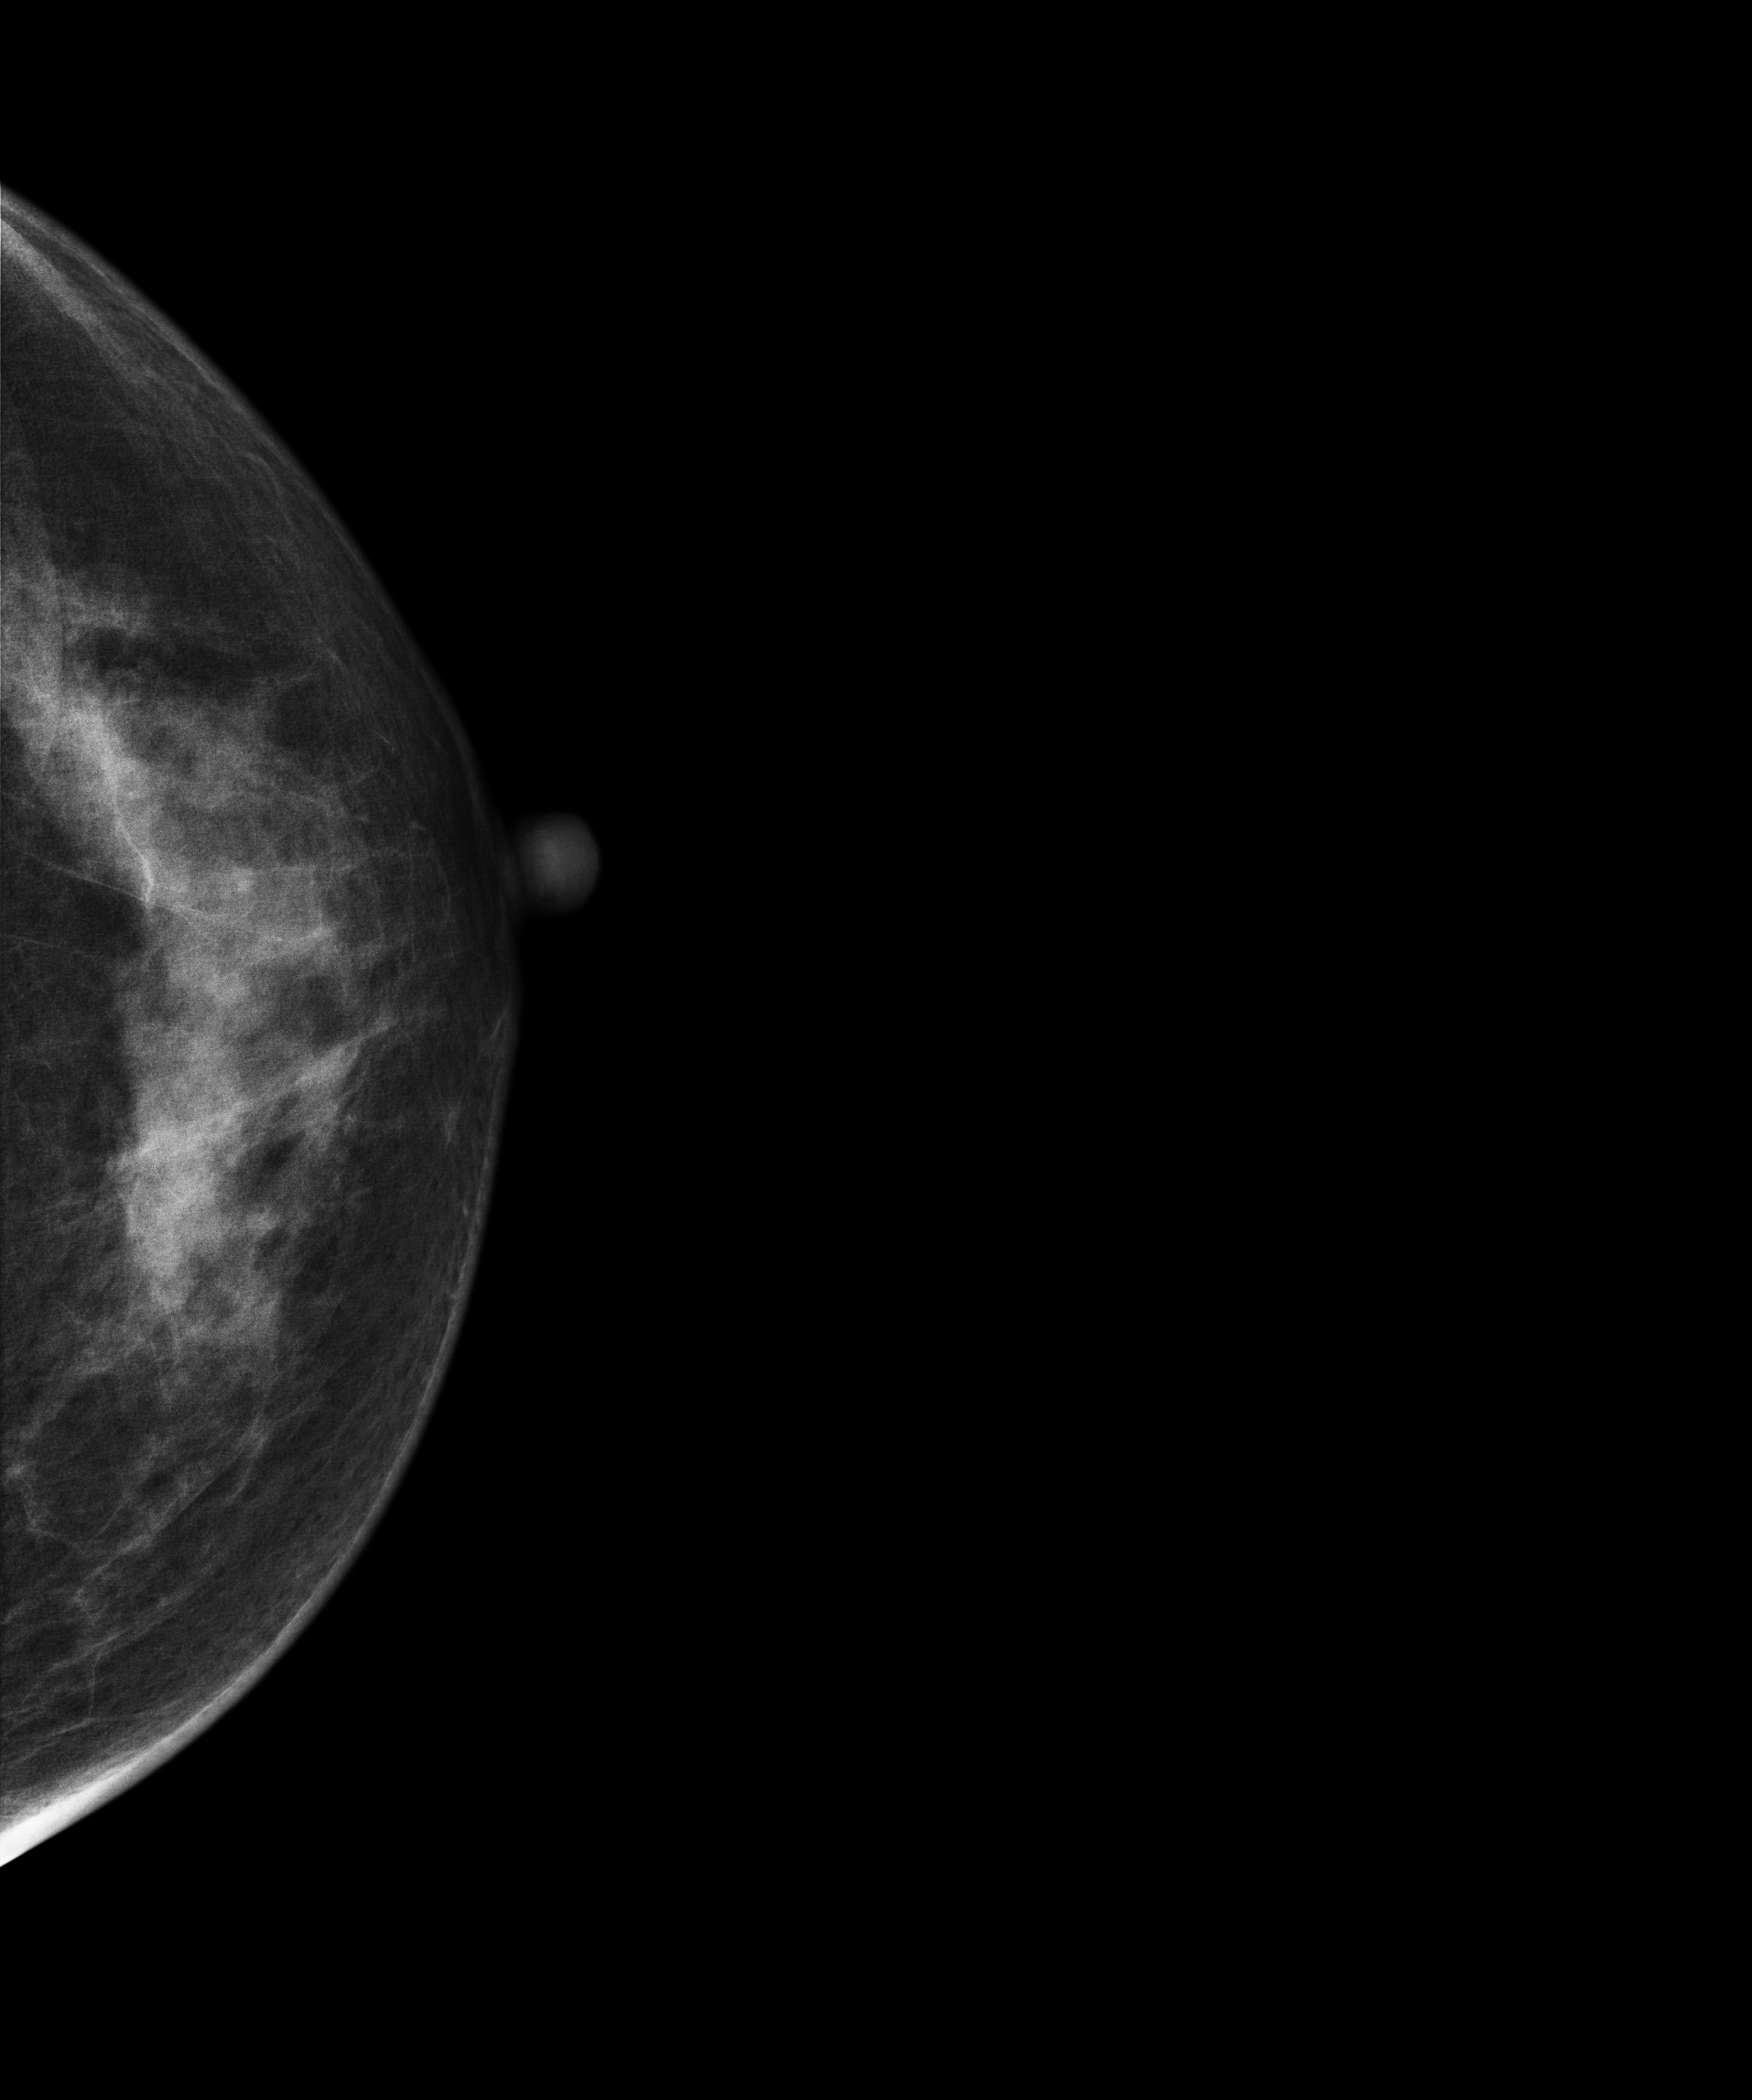
Mammogram, left breast, CC view. 39-year-old patient.
Contralateral breast — no documented abnormality on this side.